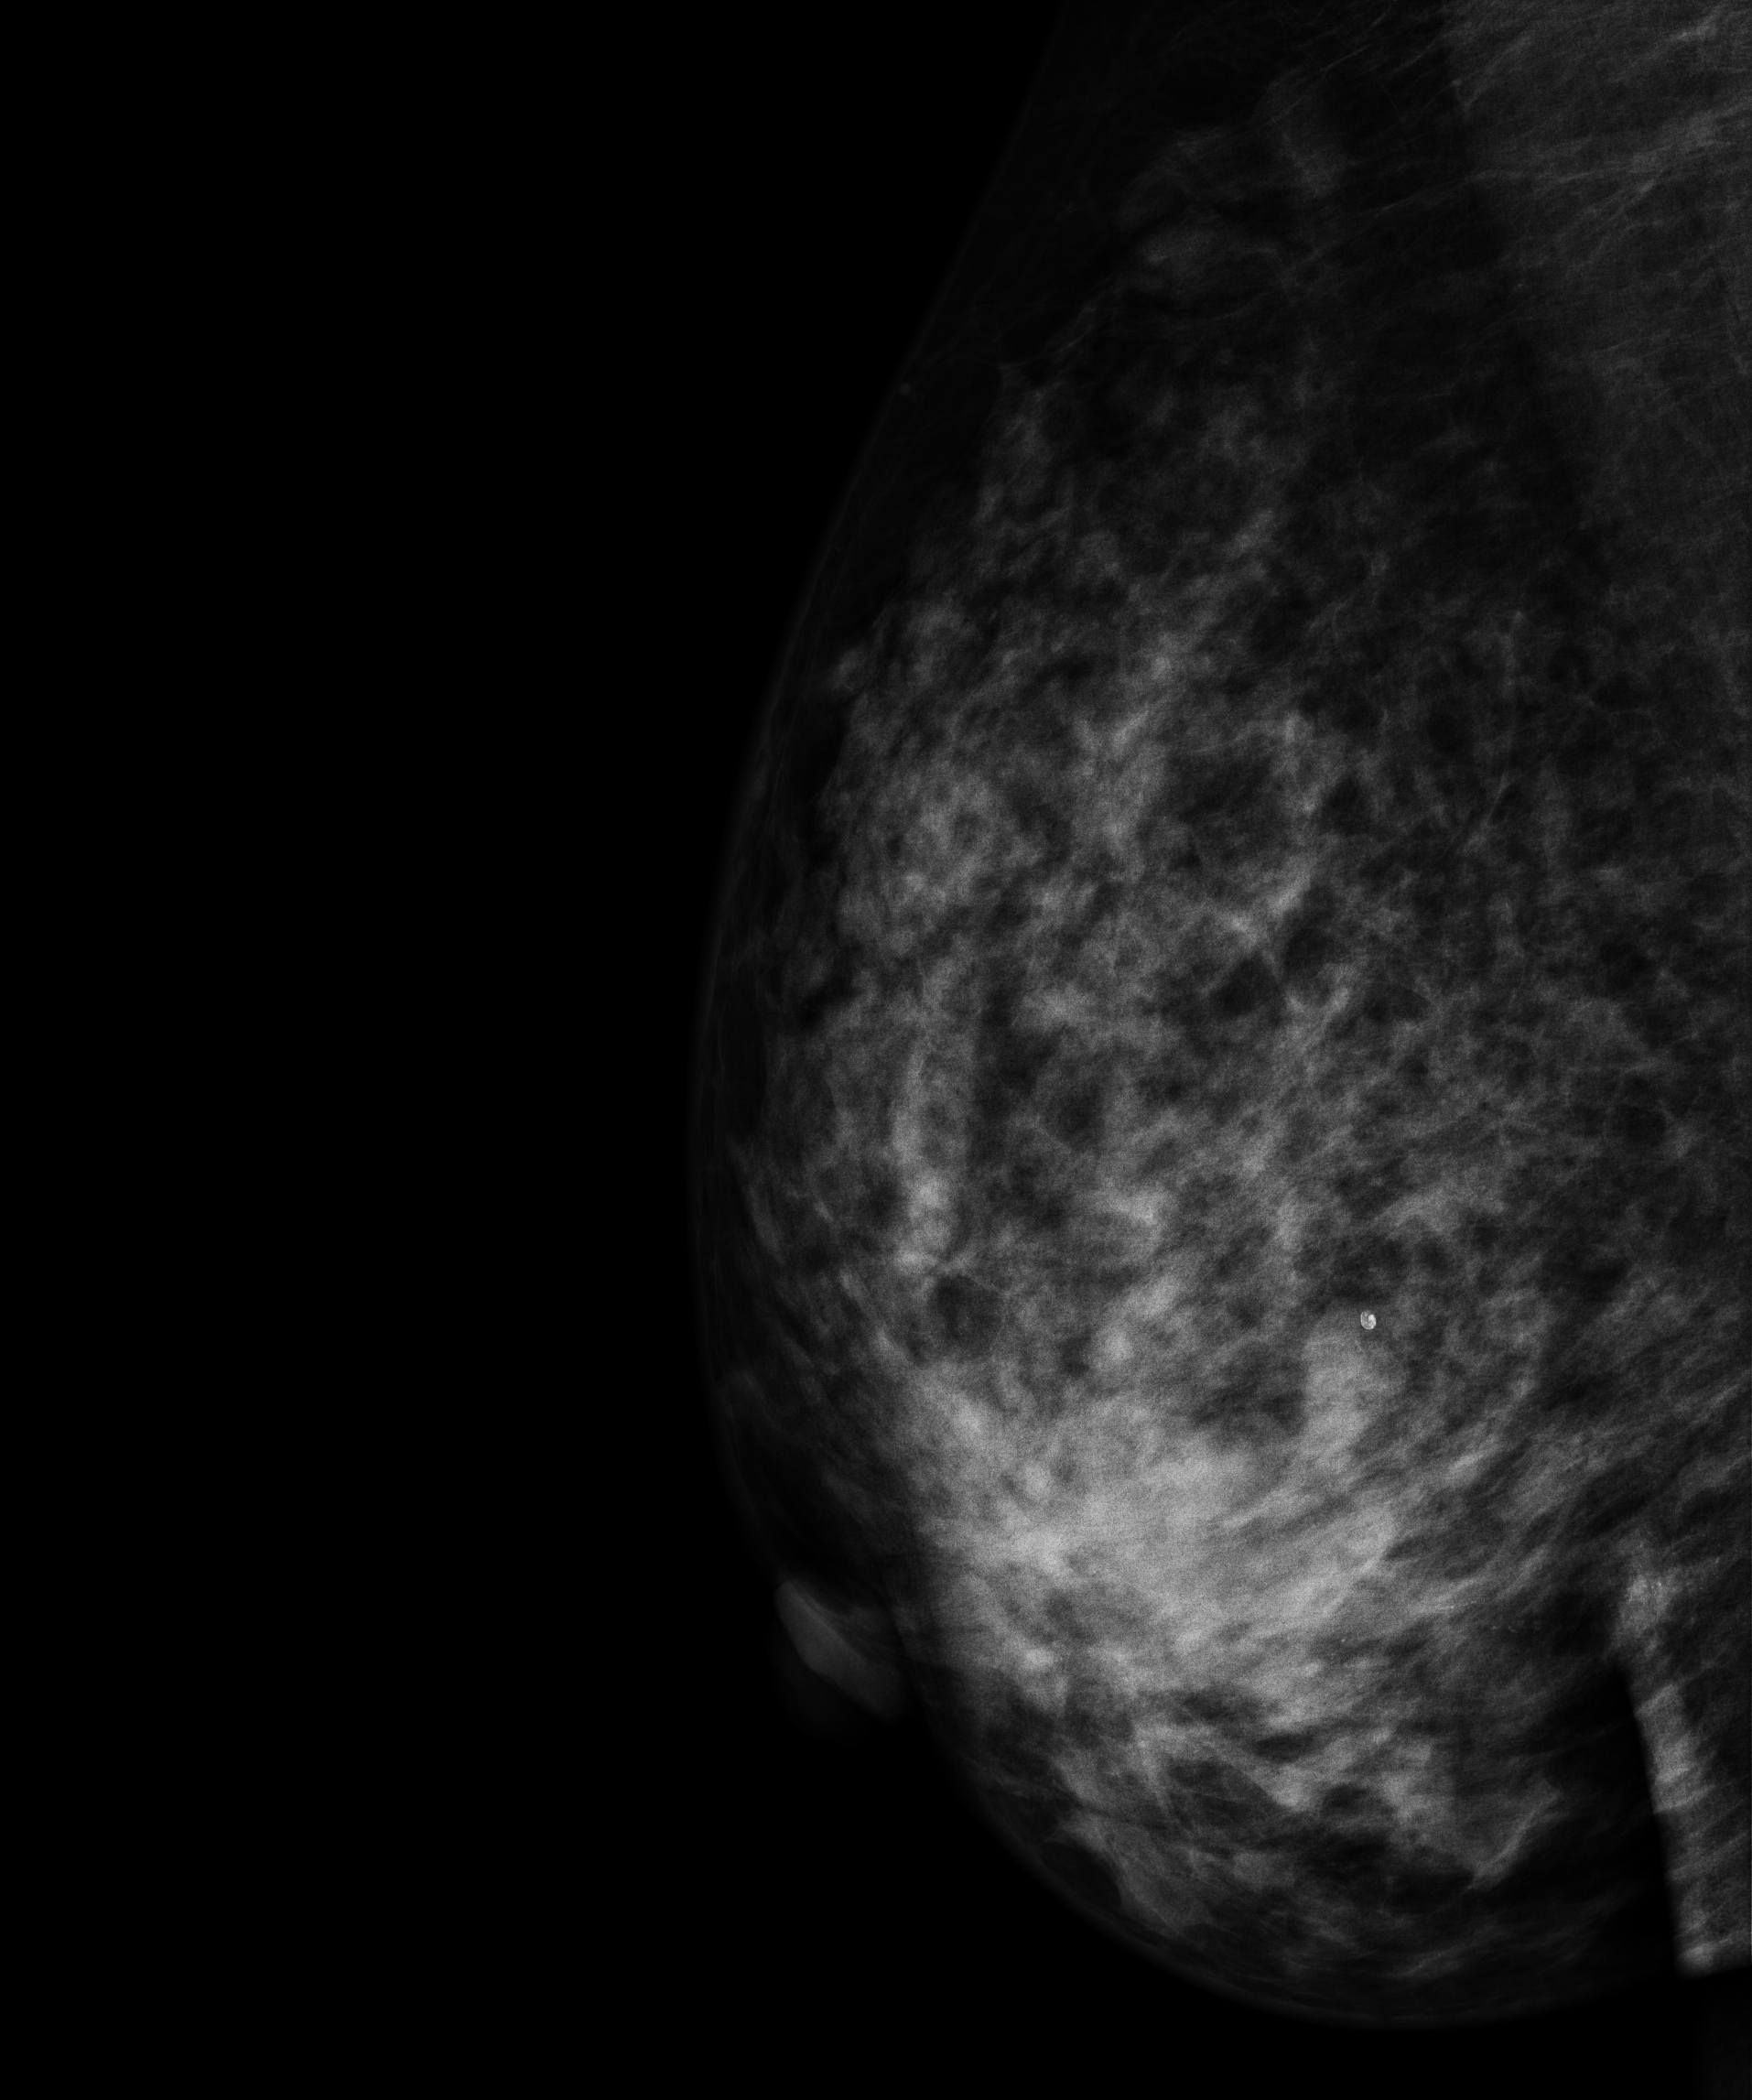
Mammogram, right breast, MLO view. 51-year-old patient.
This breast has a mass, pathology-confirmed malignant. Molecular subtype: luminal B.